Mammogram, right breast, cranio-caudal view. 34 y/o patient.
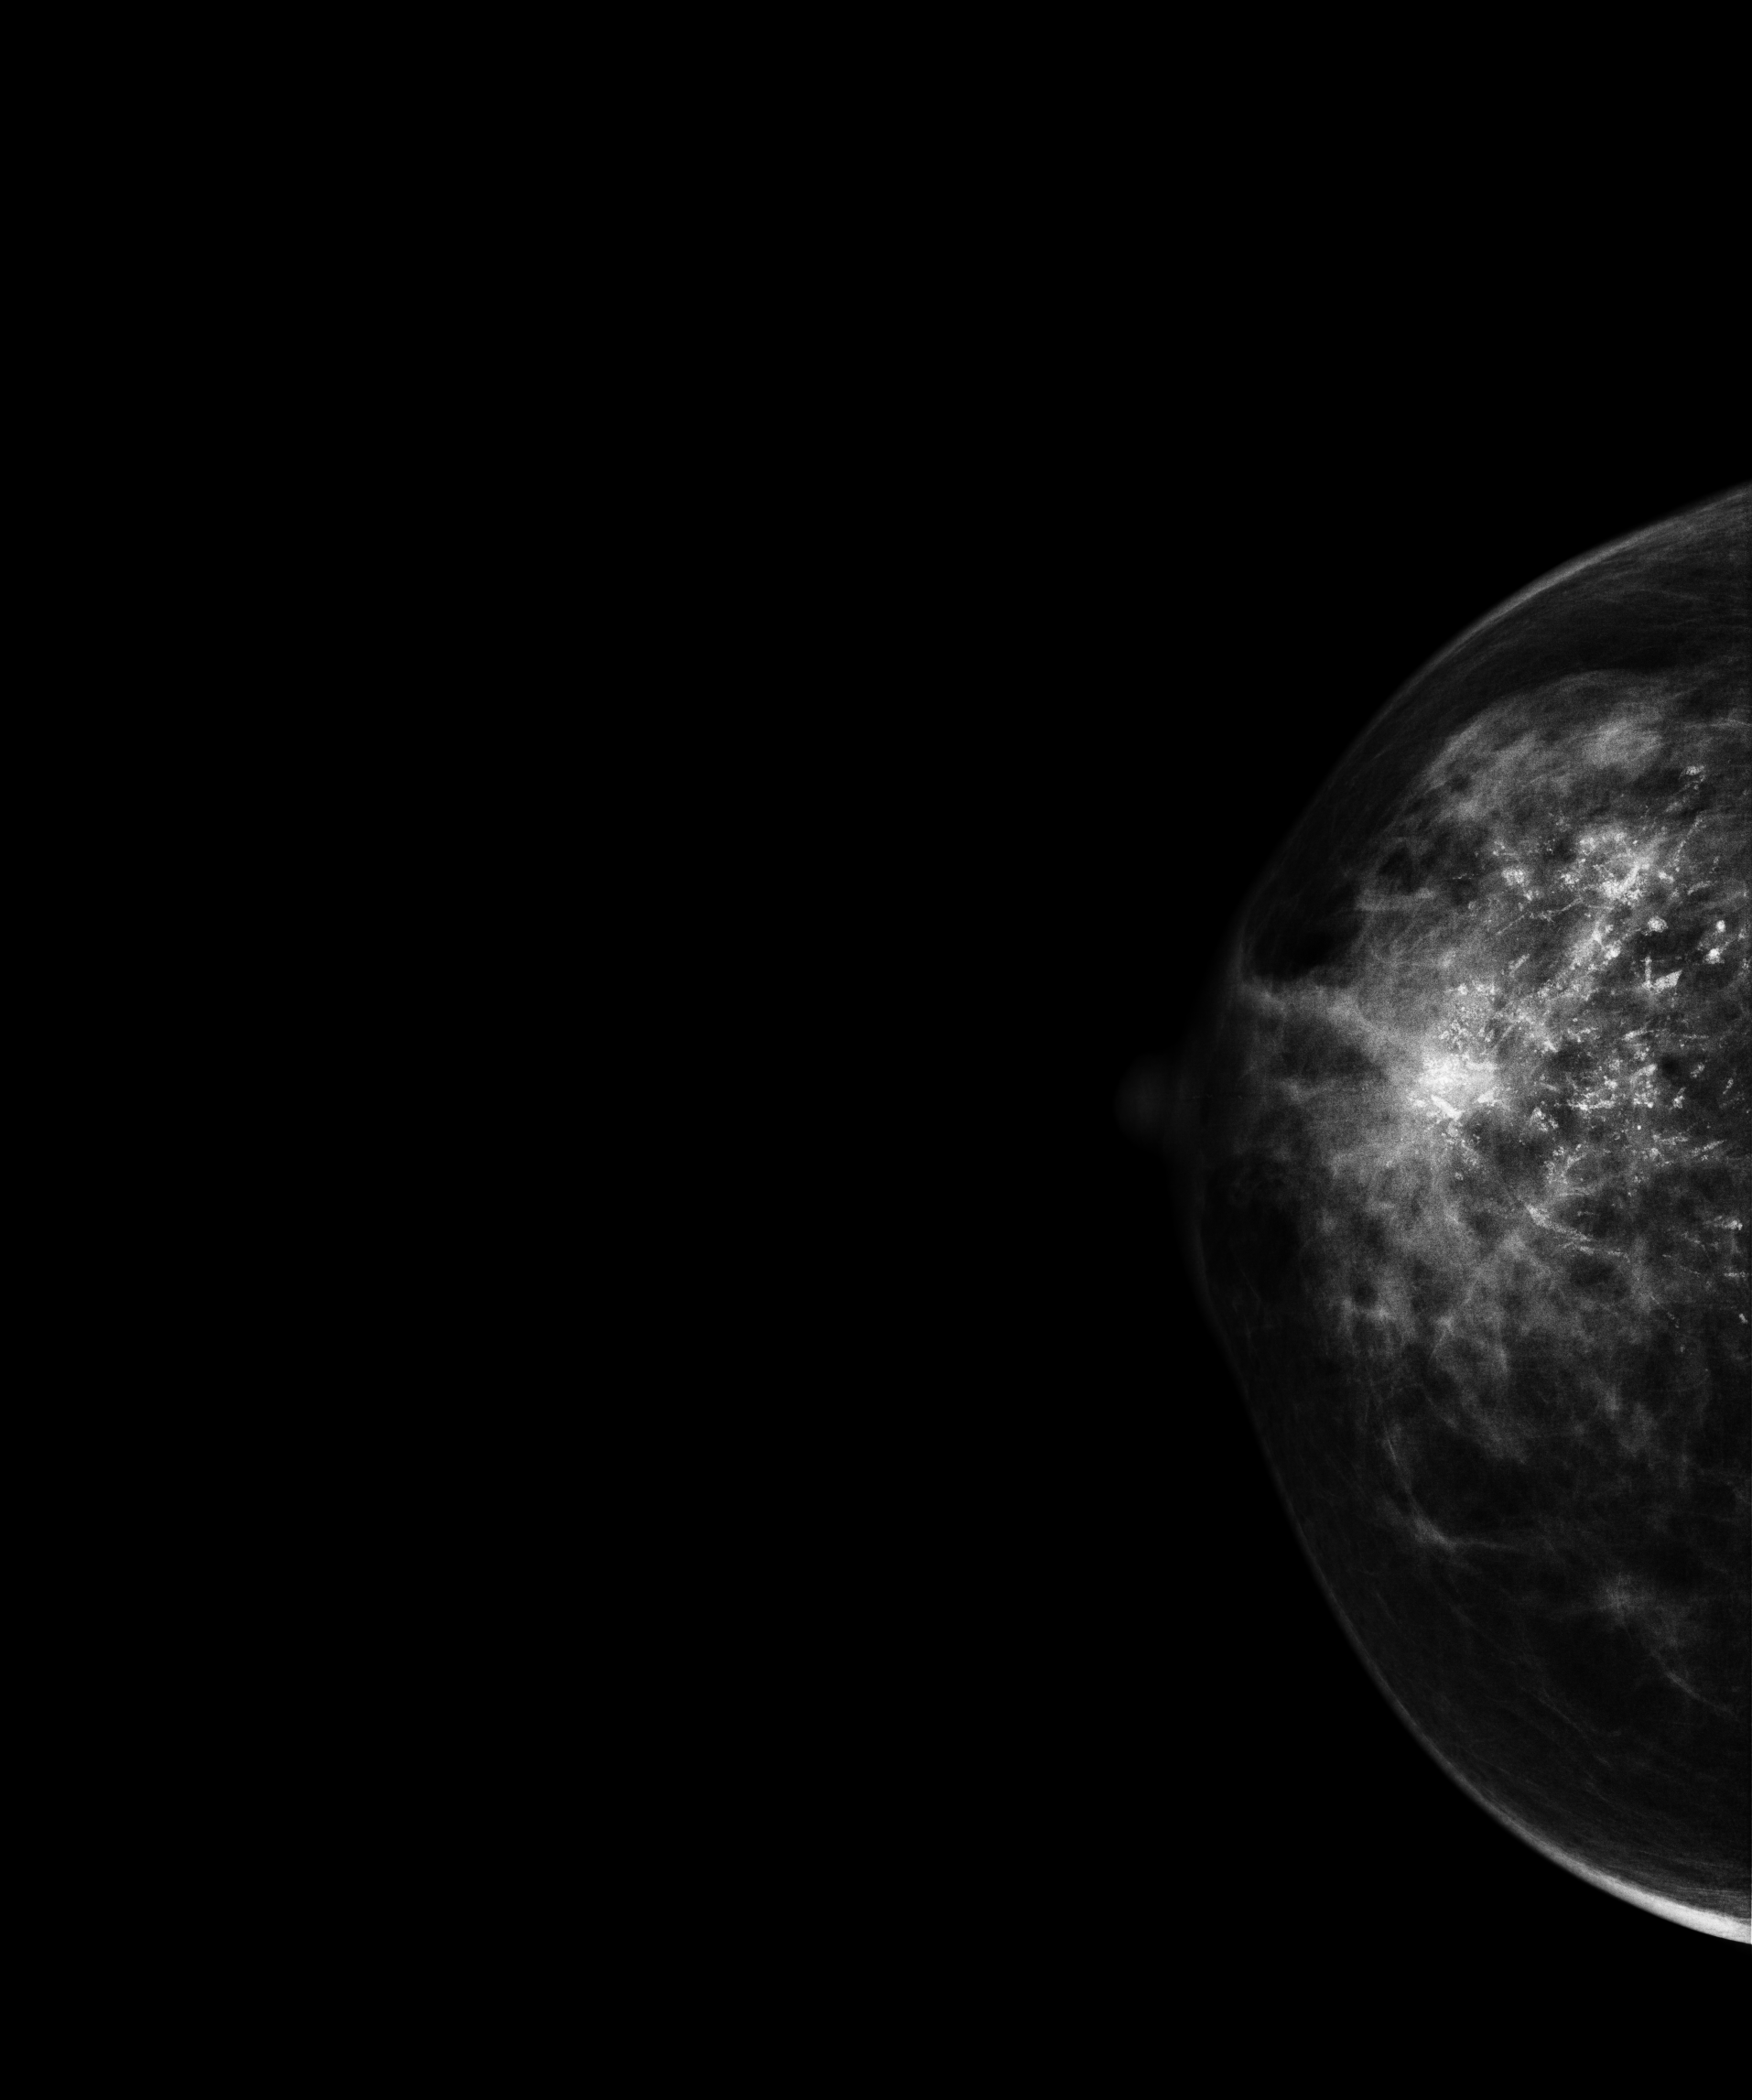
This breast has a mass and calcifications, histologically confirmed malignant. Molecular subtype: luminal B.